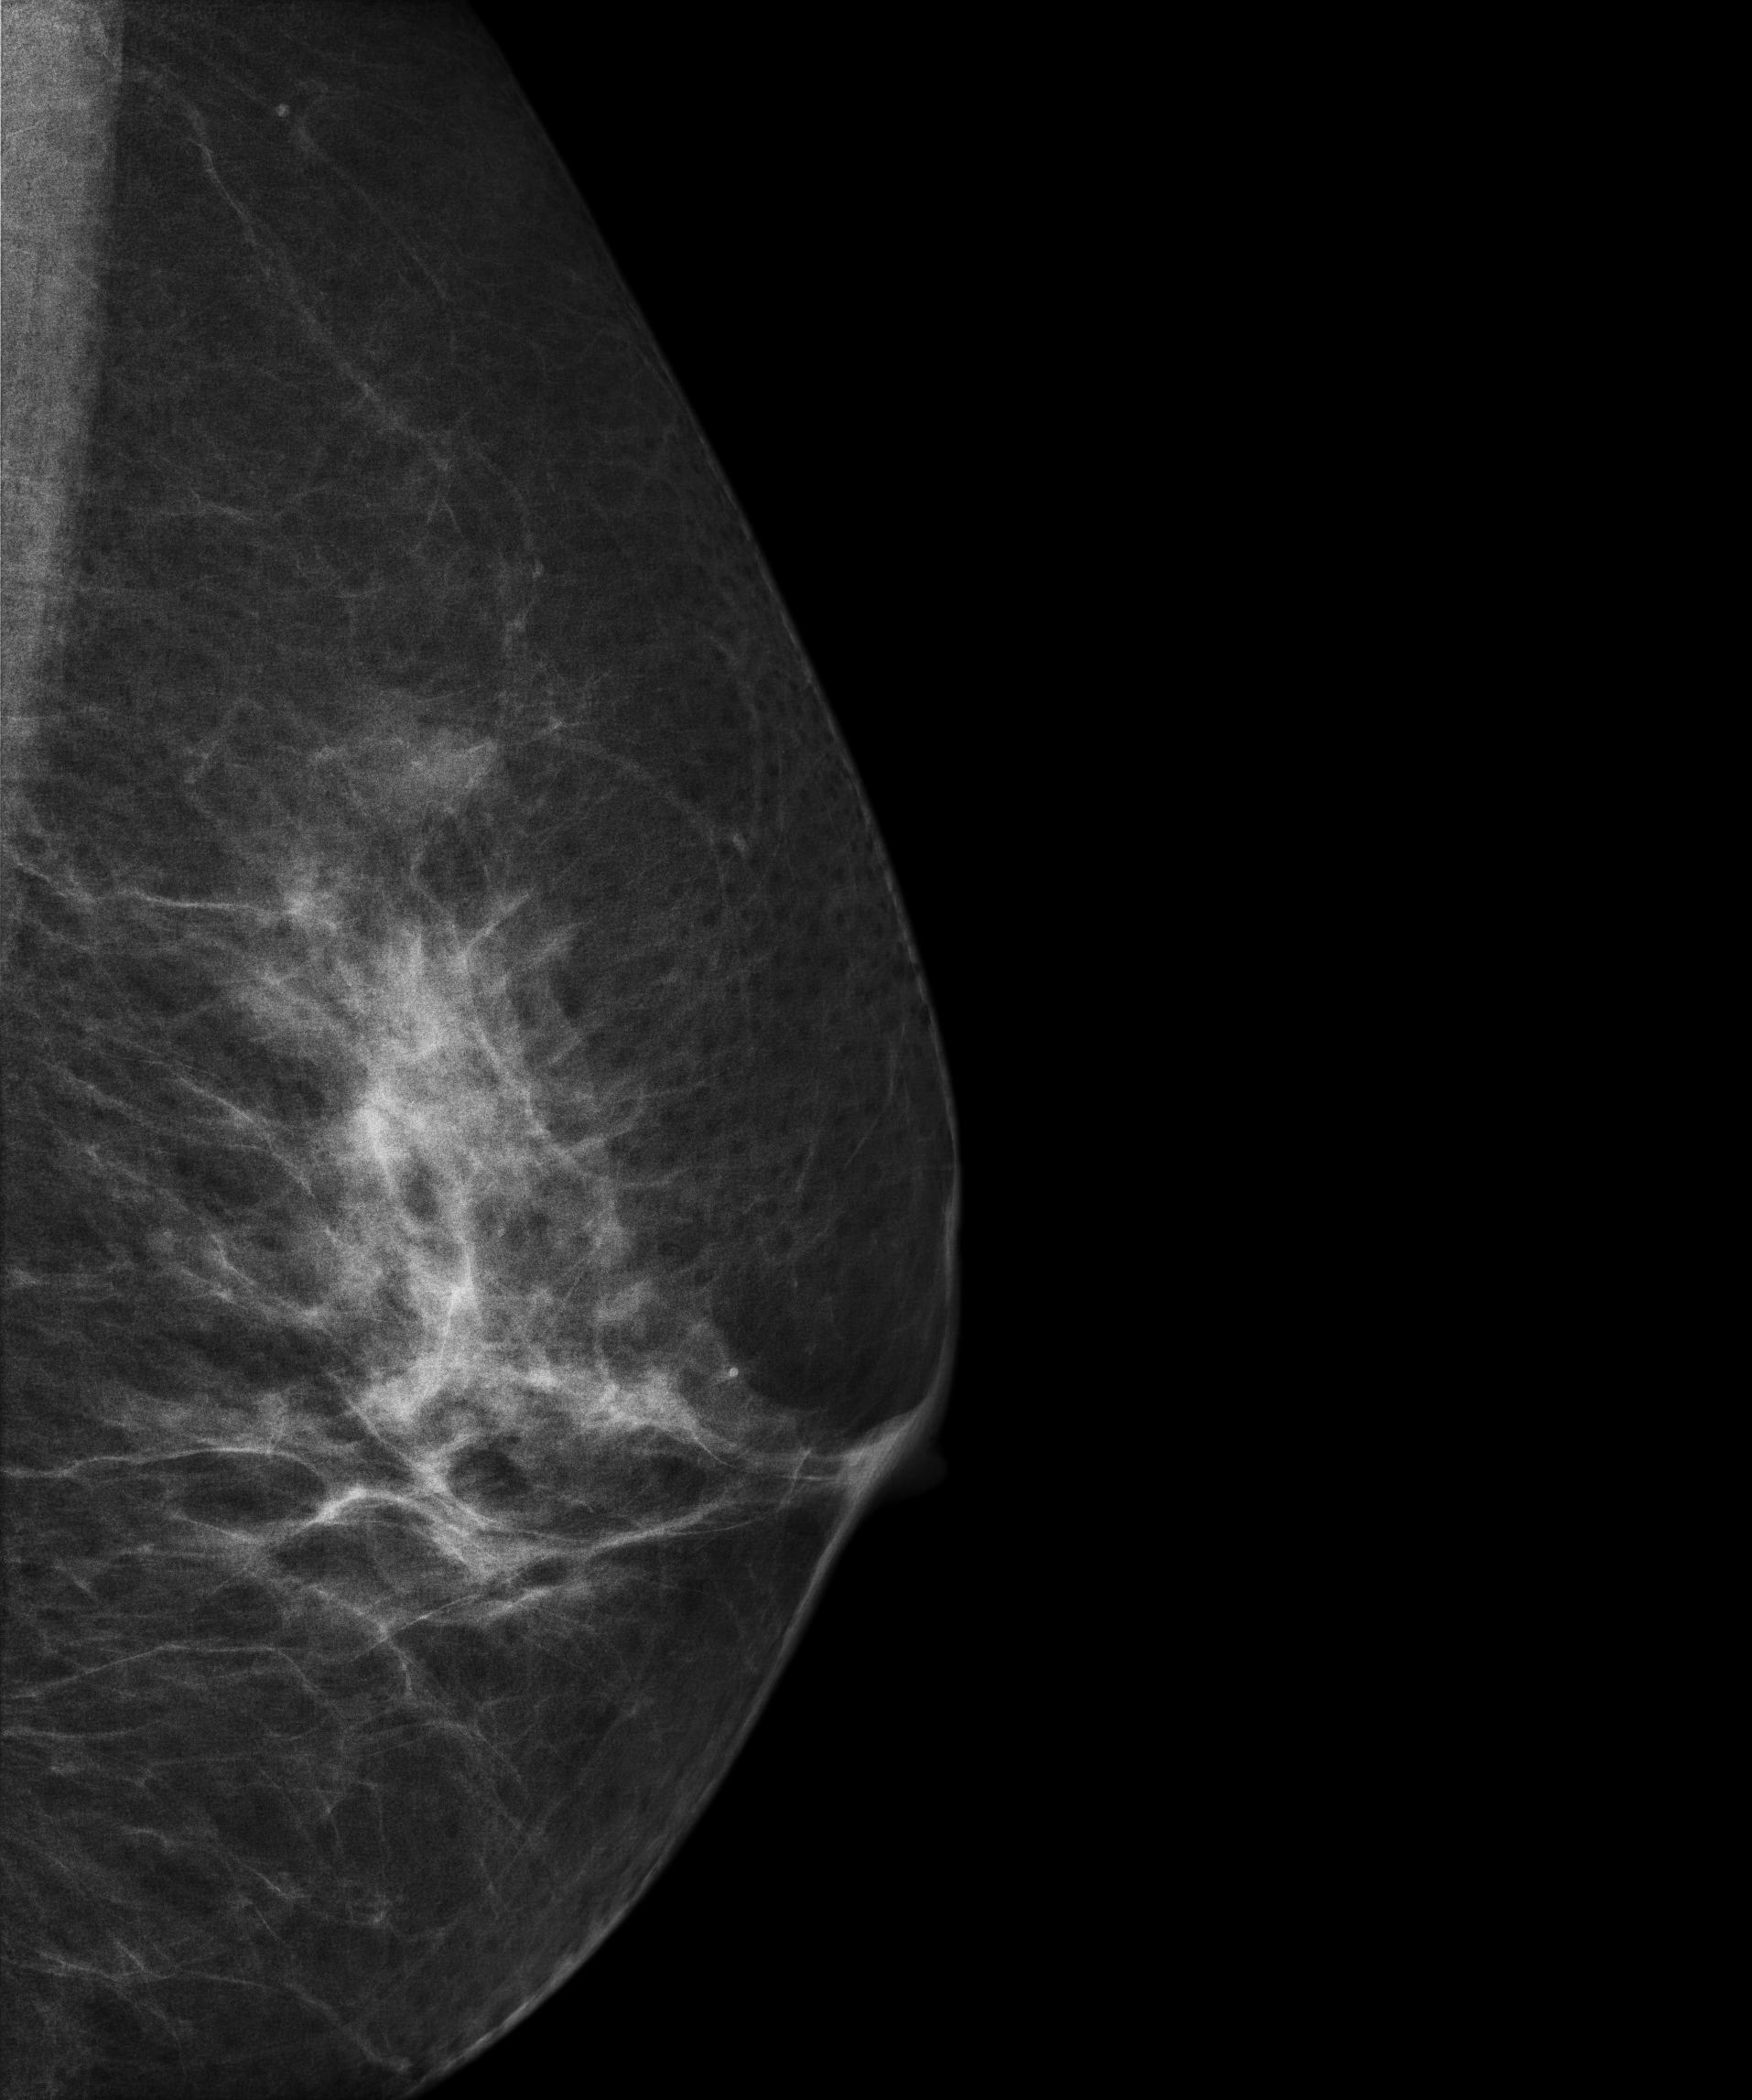
Left-breast mammogram, MLO. 63 y/o patient.
Contralateral breast — no documented abnormality on this side.